Medio-lateral oblique mammogram of the left breast. 45 y/o patient.
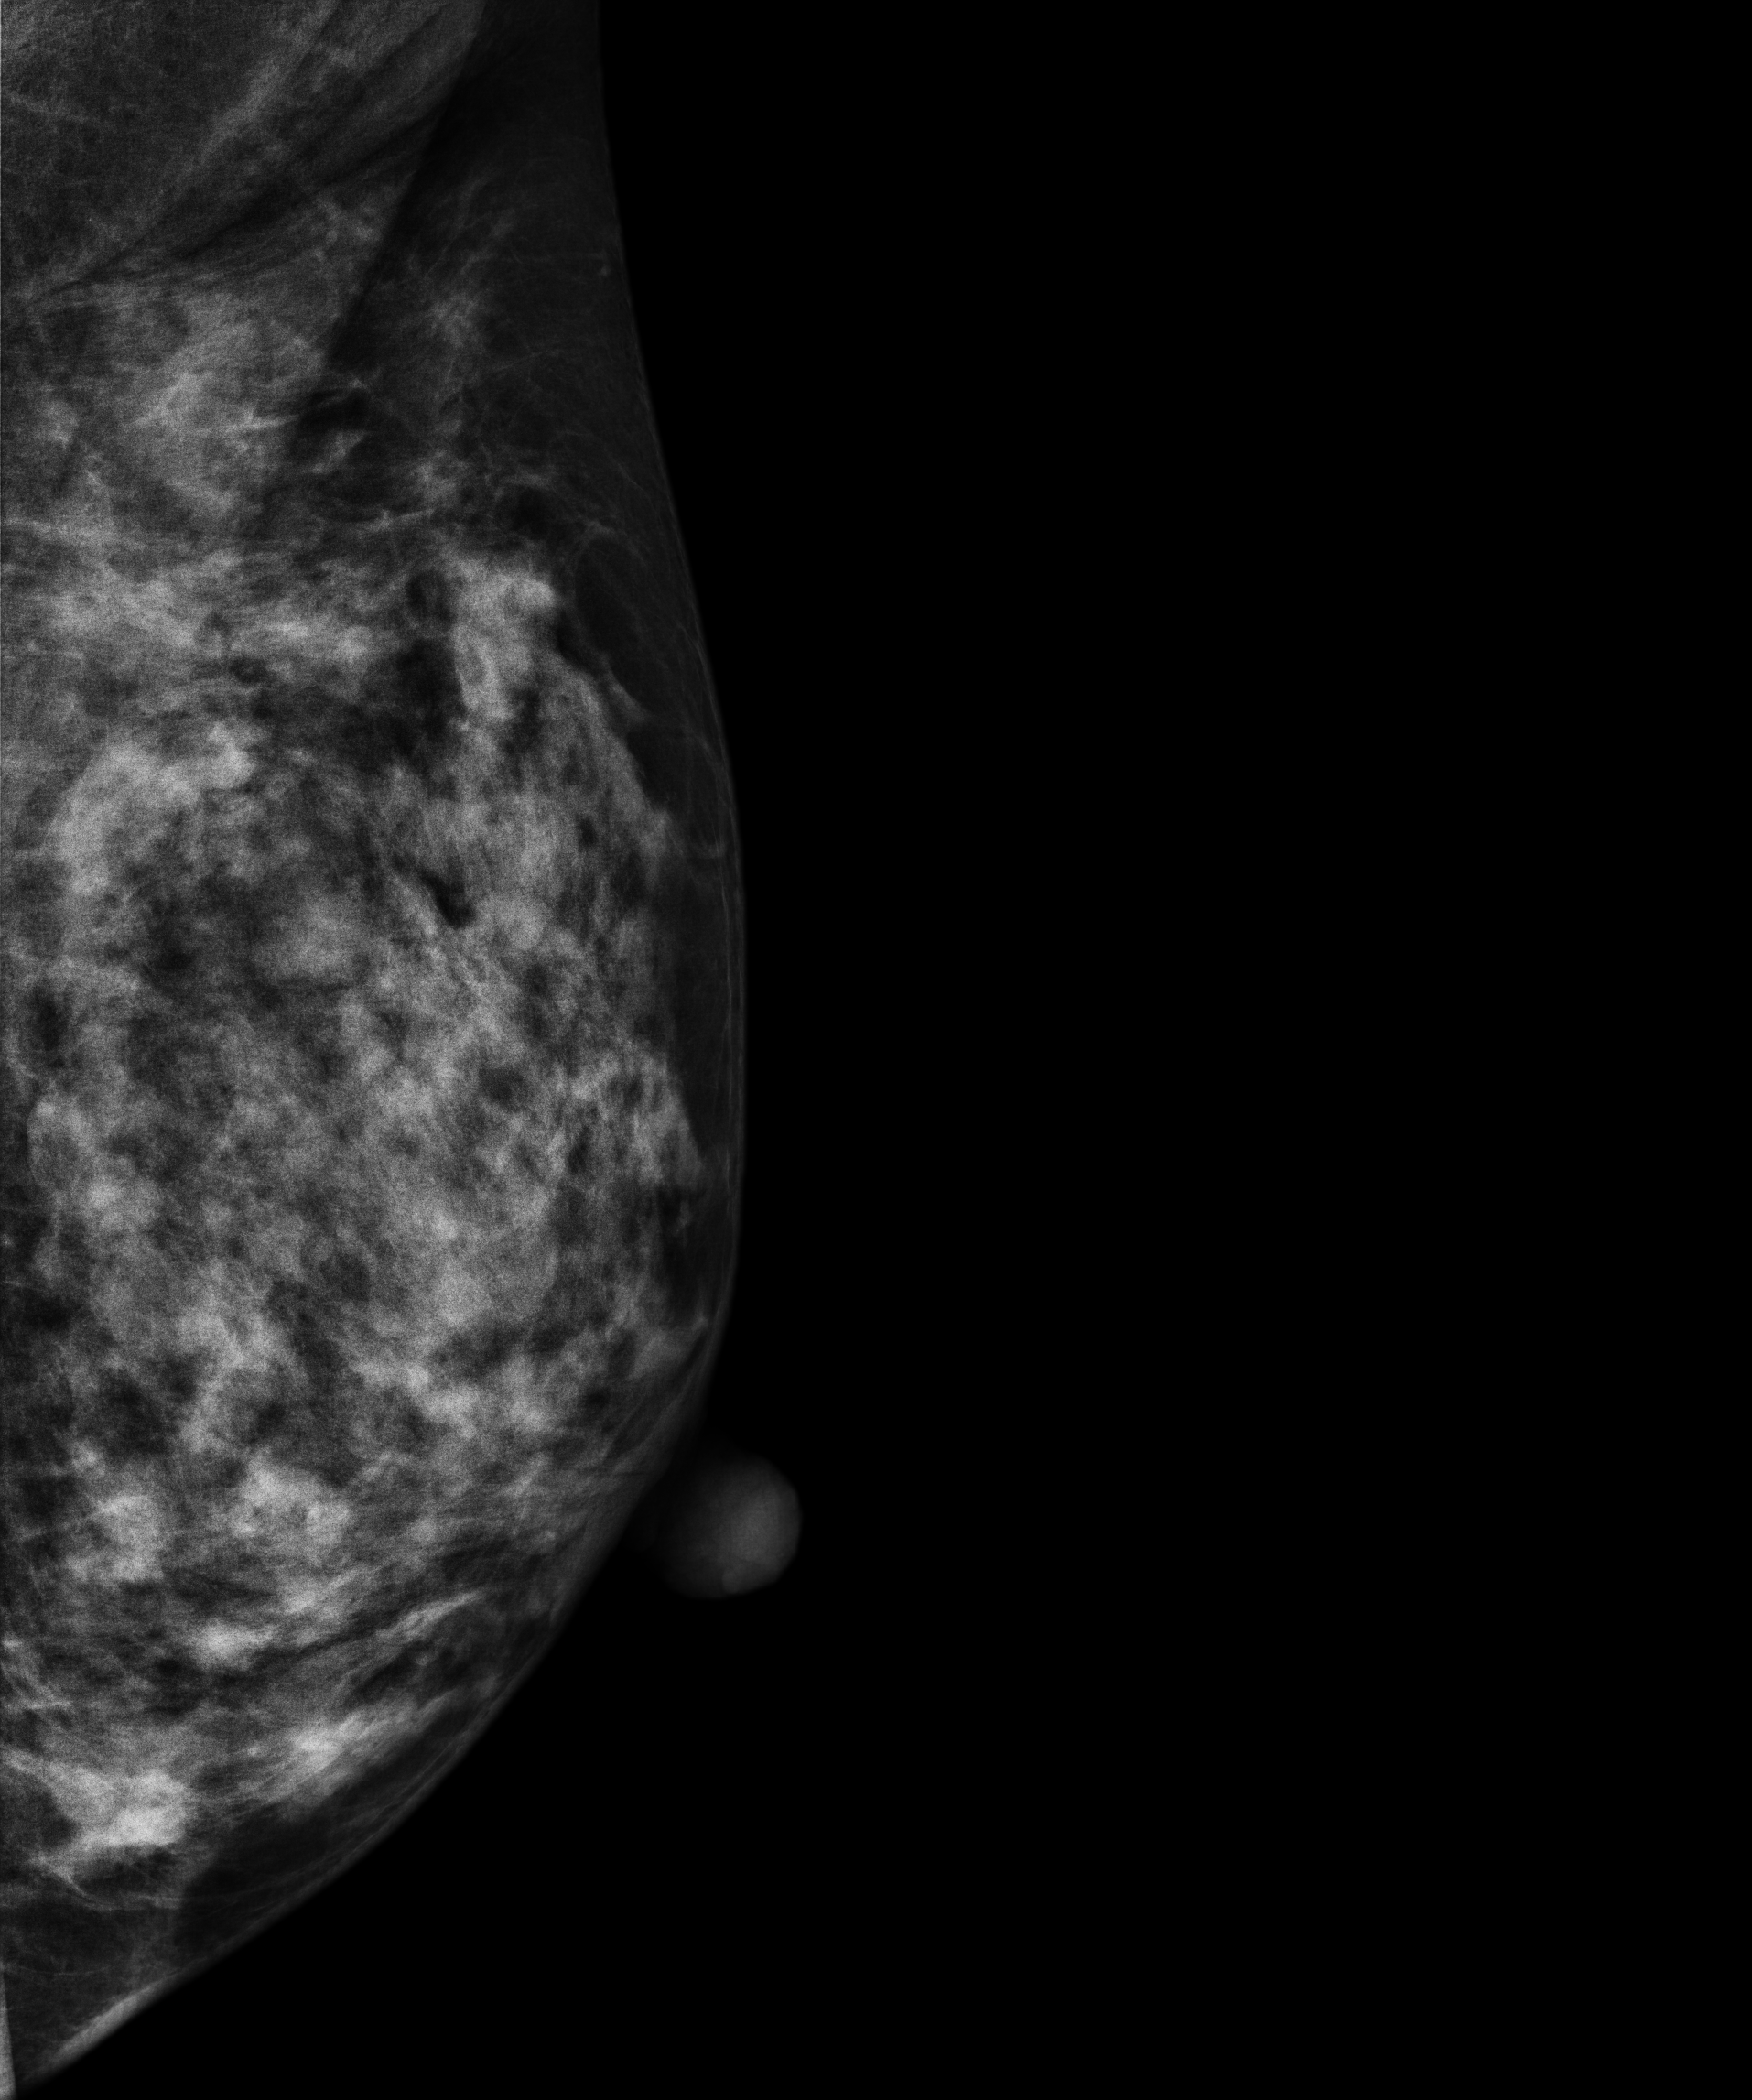
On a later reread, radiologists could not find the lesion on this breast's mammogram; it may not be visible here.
This breast has a mass, biopsy-confirmed malignant.